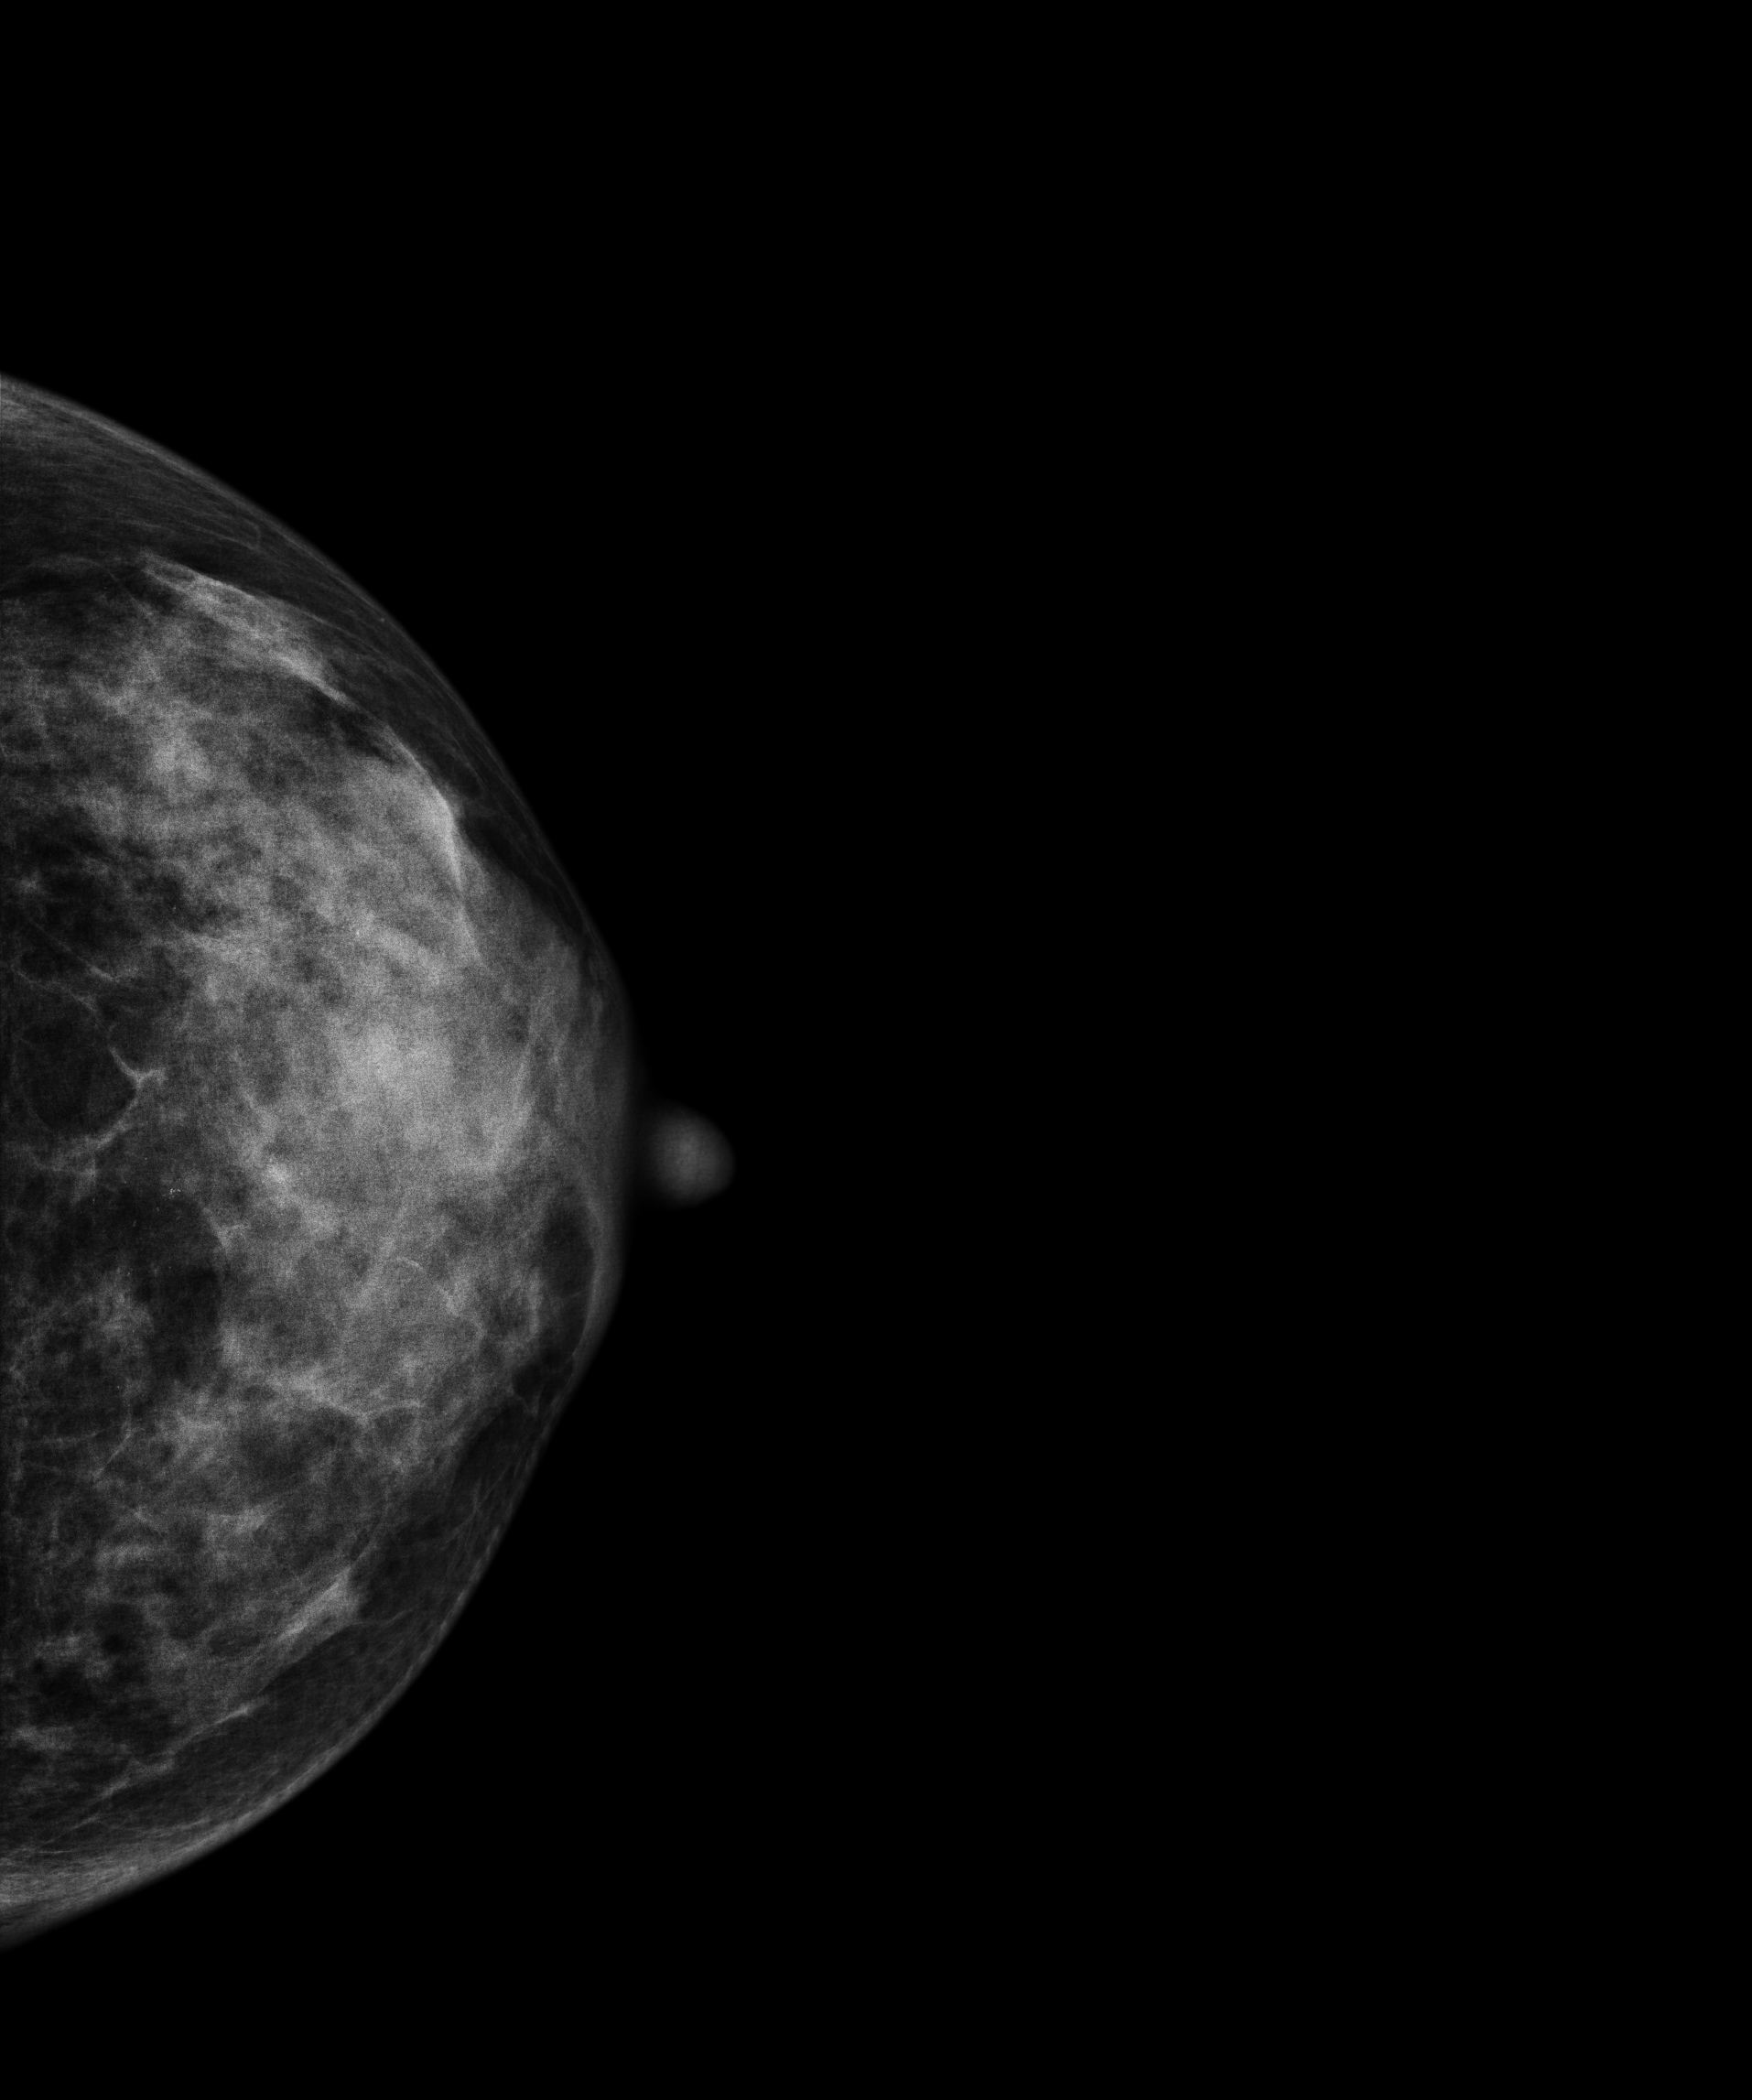
Digital mammography. Left breast, CC projection. 34 y/o patient.
This breast has calcifications, pathology-confirmed benign.